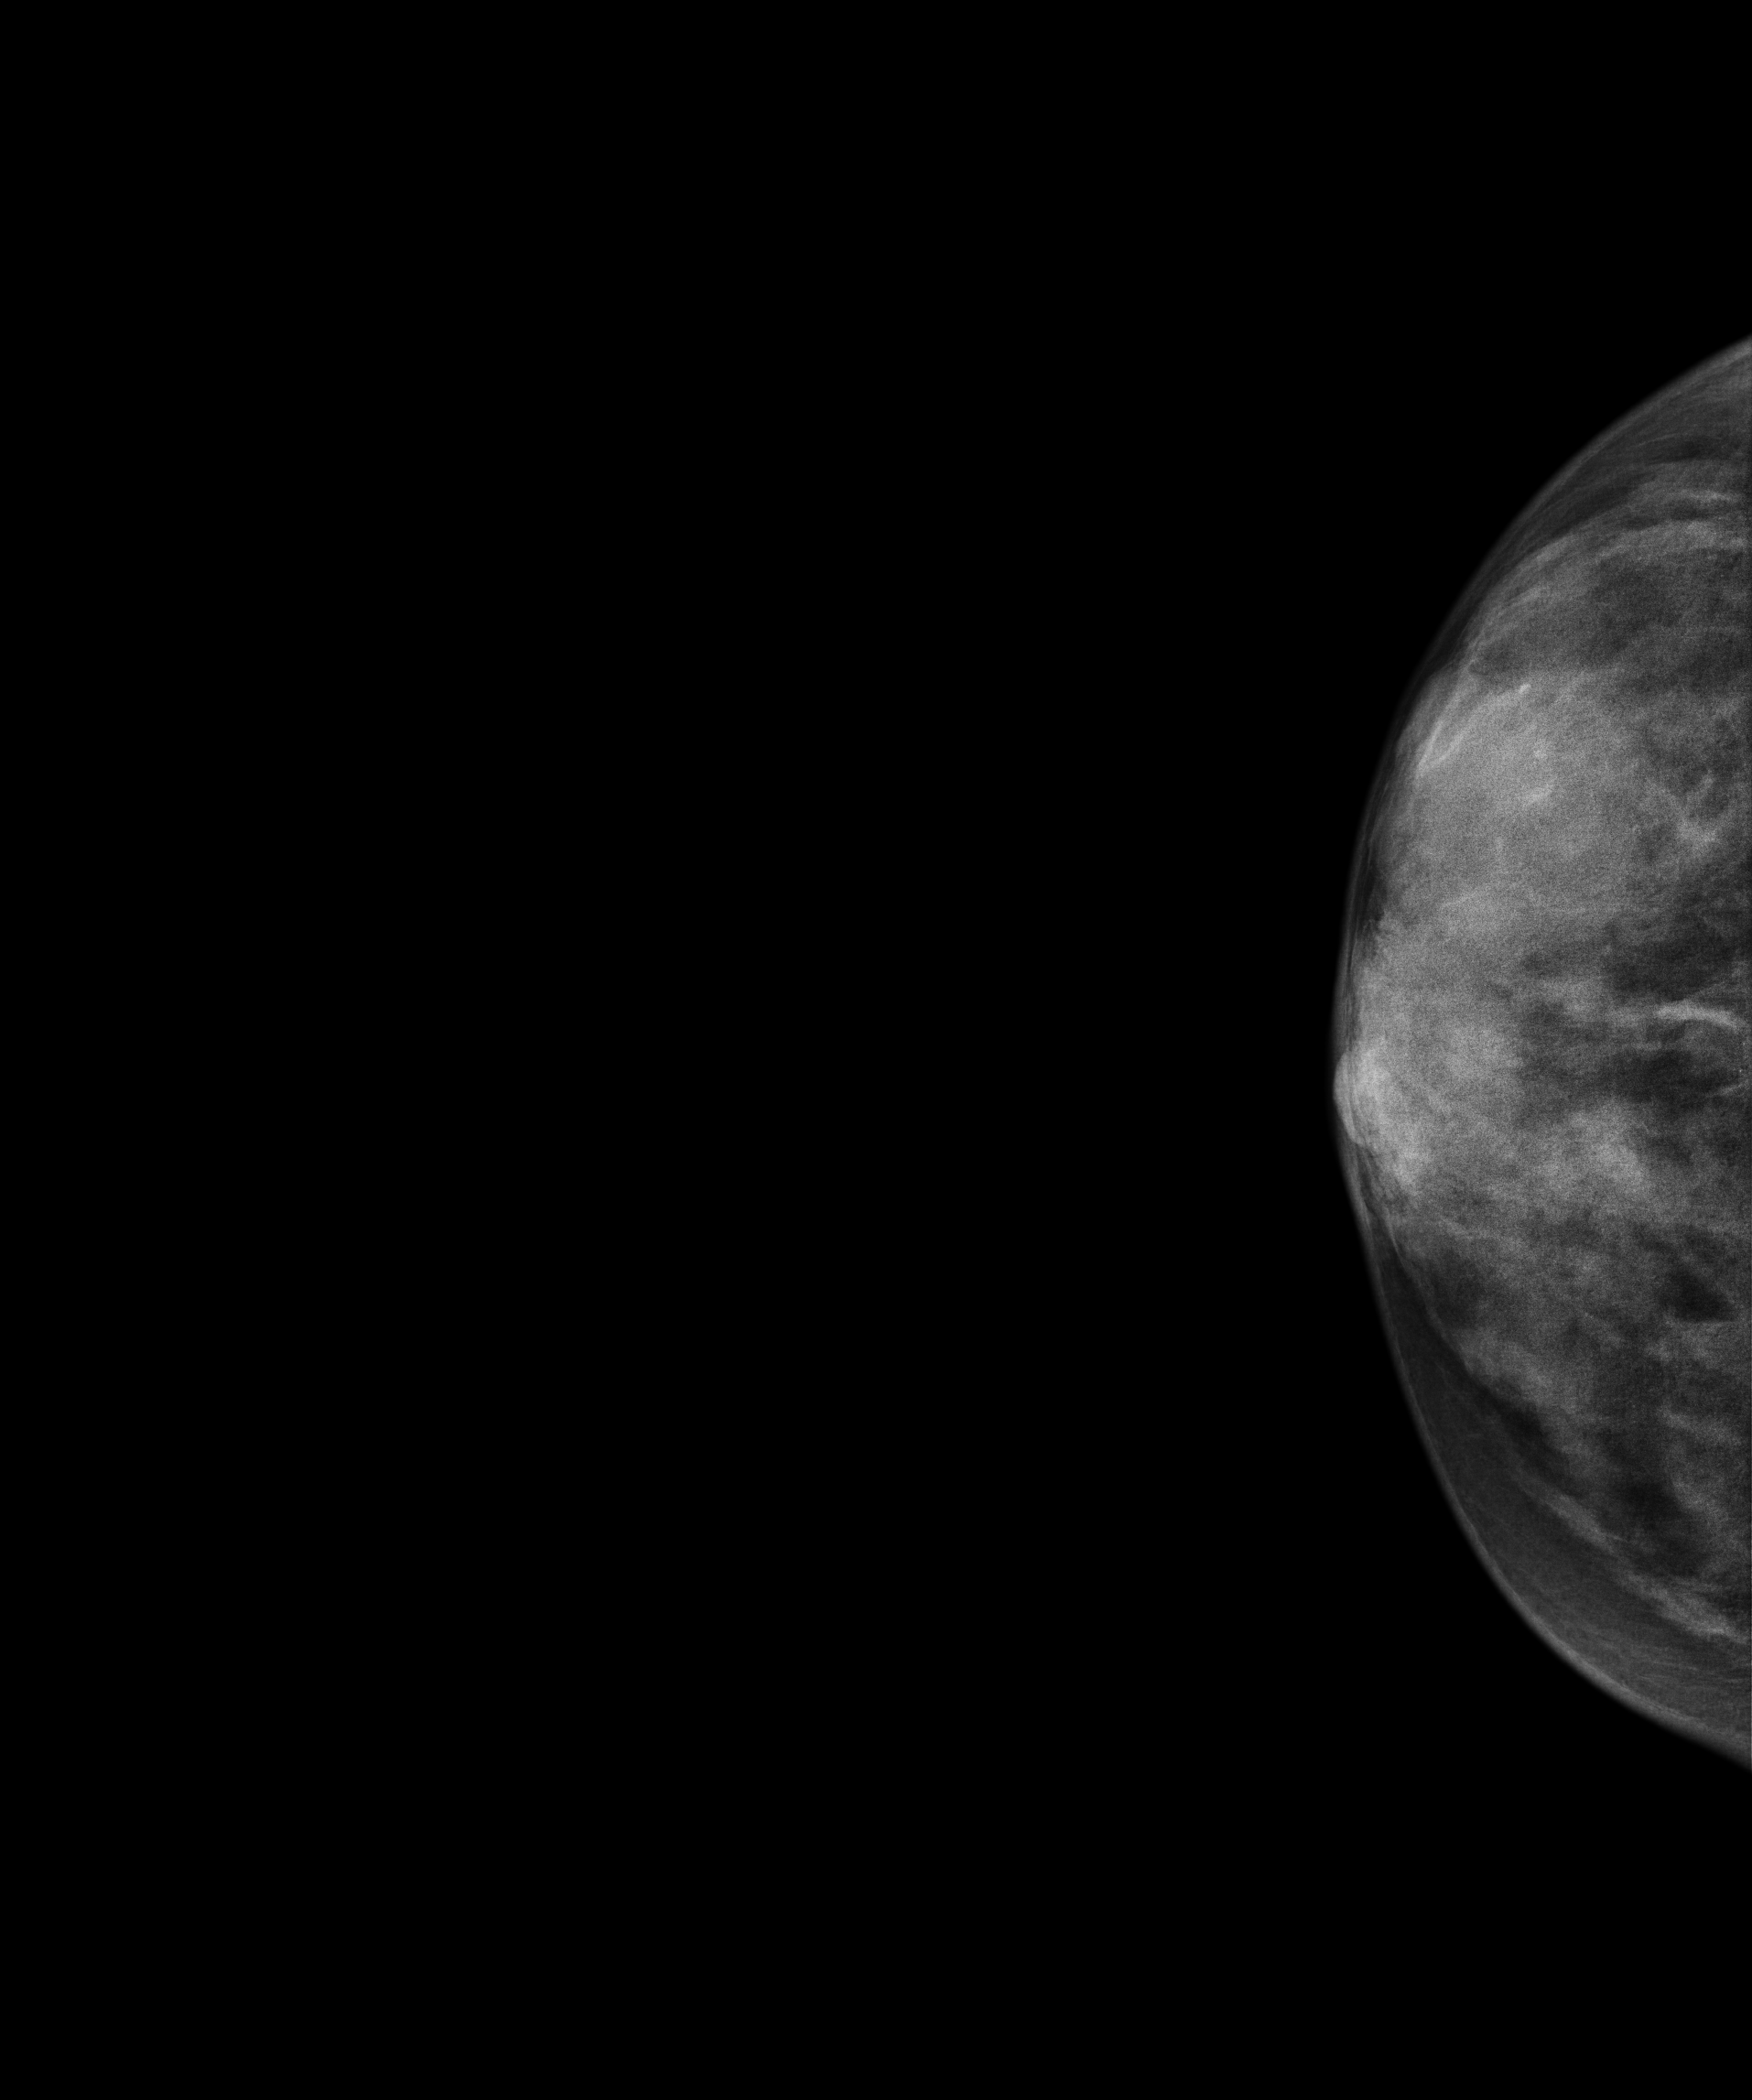
Mammogram, right breast, medio-lateral oblique view. 22-year-old patient.
This breast has calcifications, biopsy-proven benign.